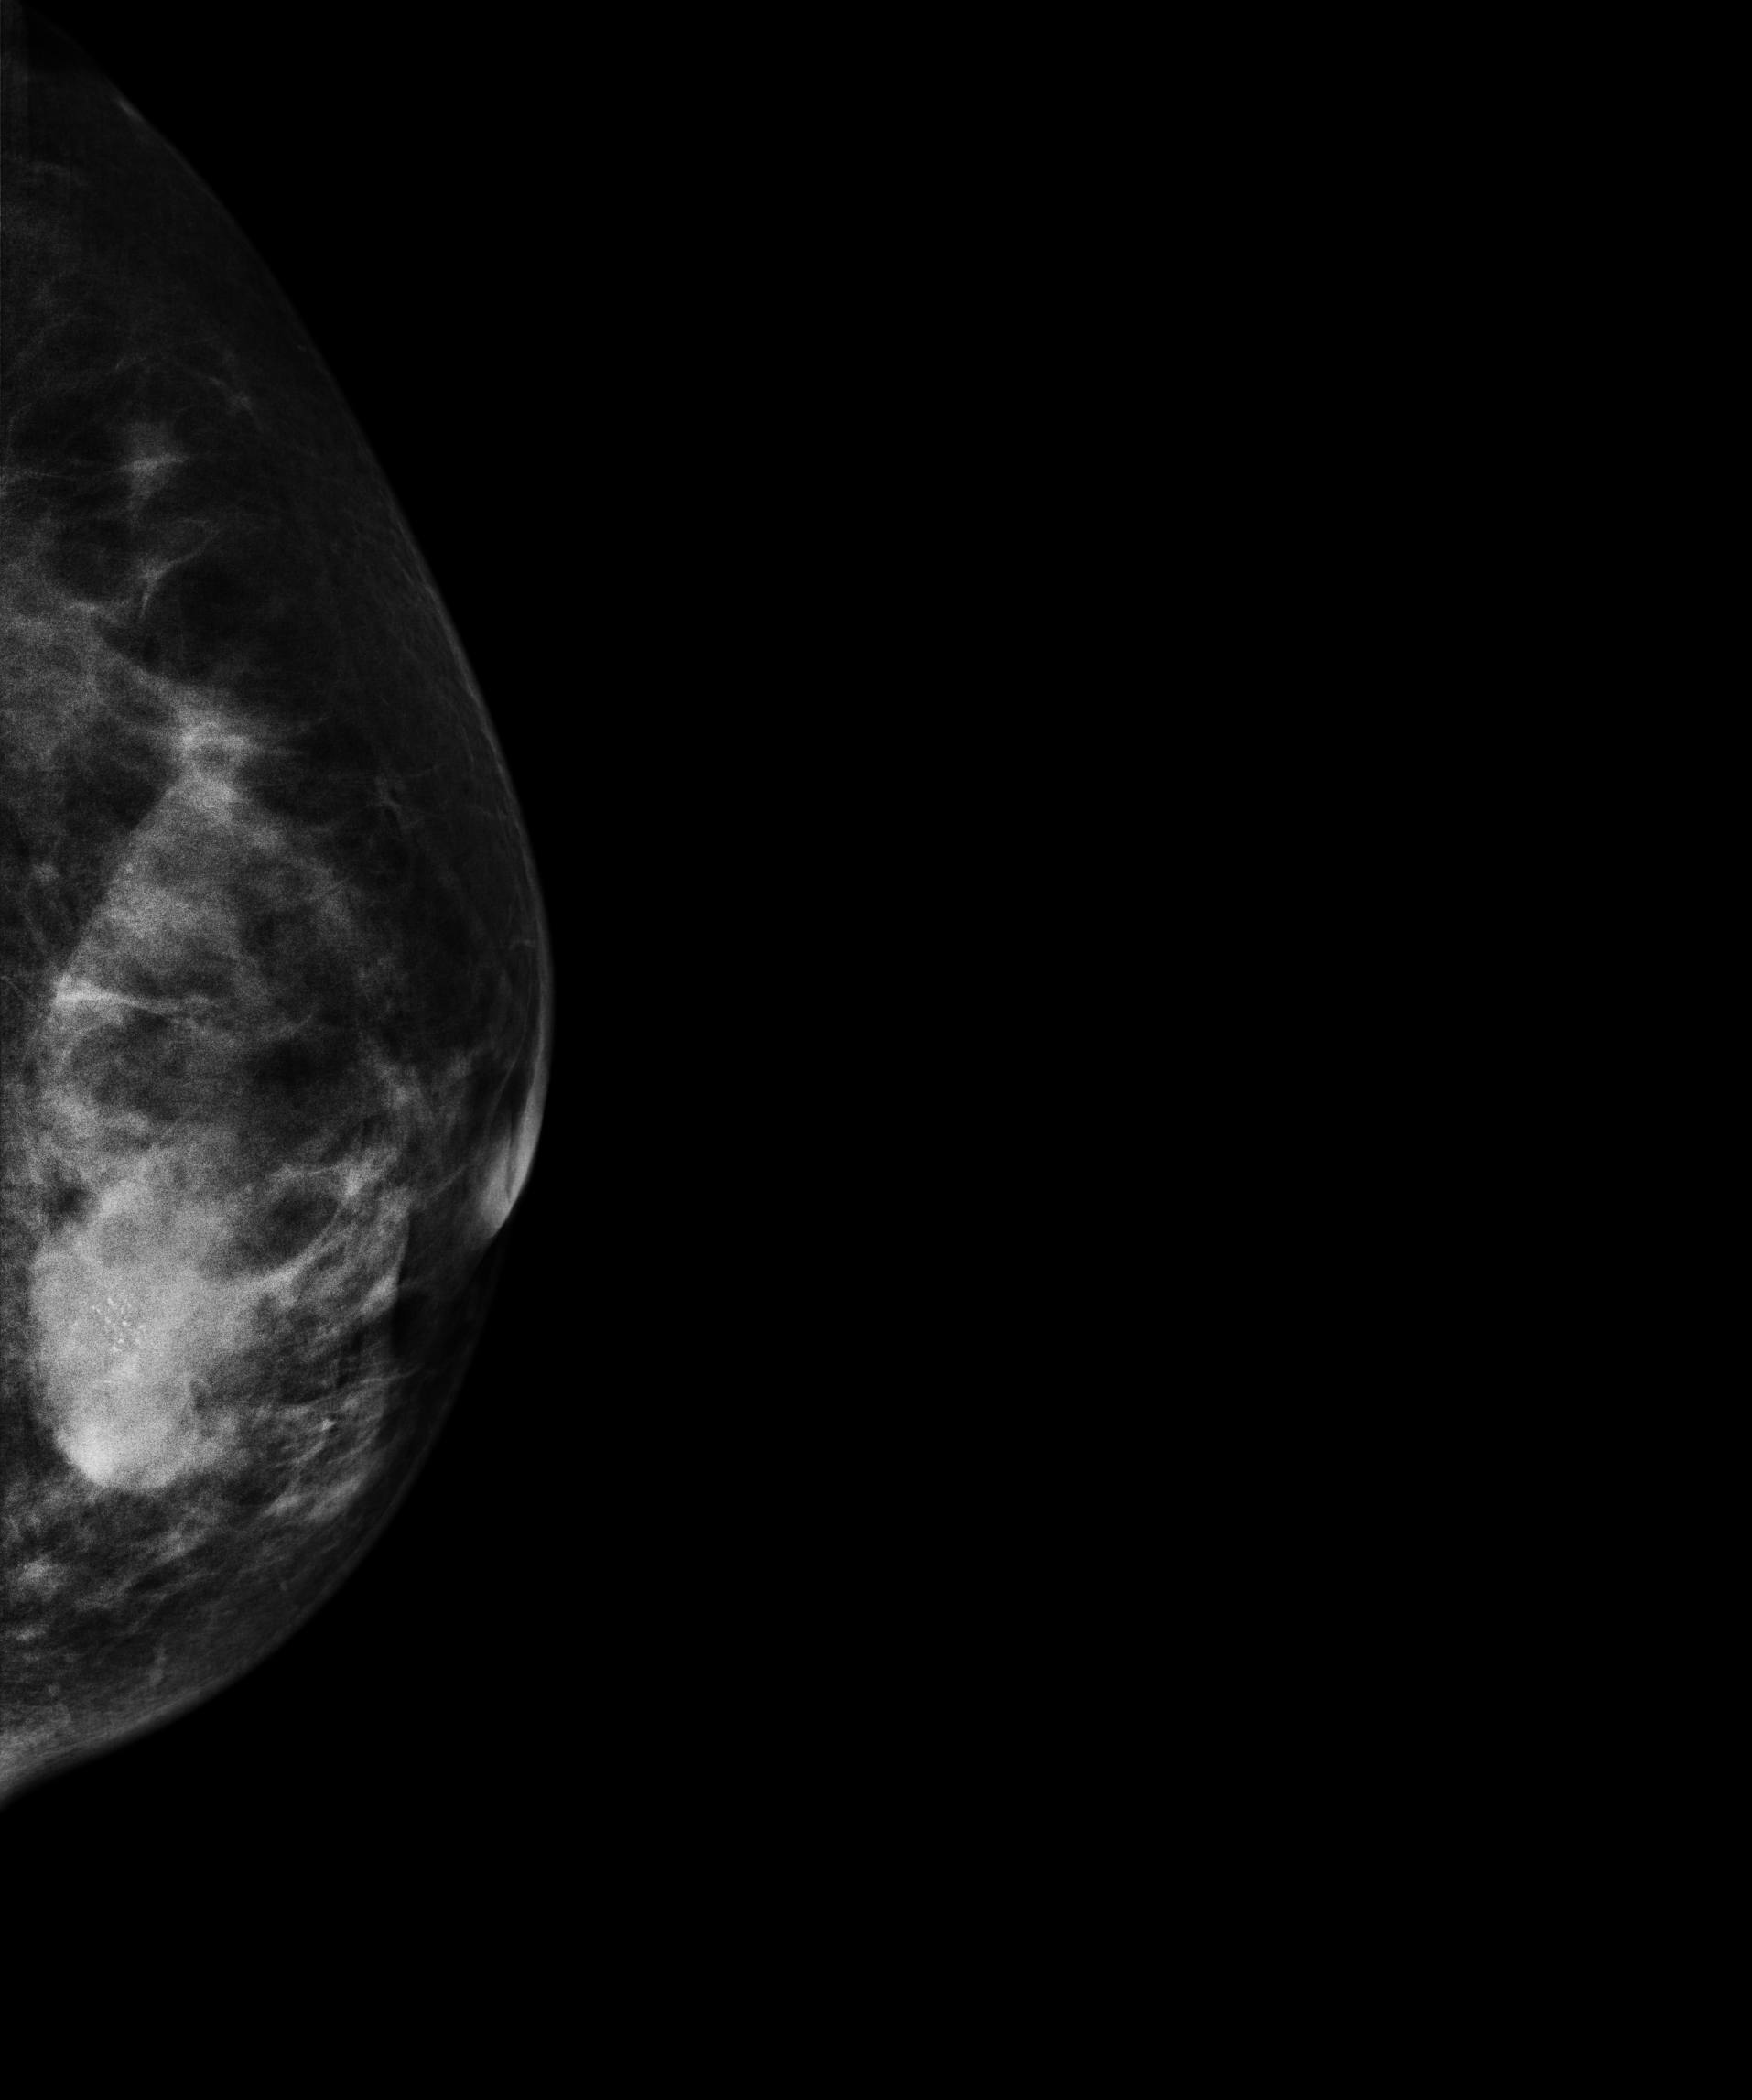
Cranio-caudal mammogram of the left breast. Patient age 49.
This breast has a mass and calcifications, pathology-confirmed malignant.